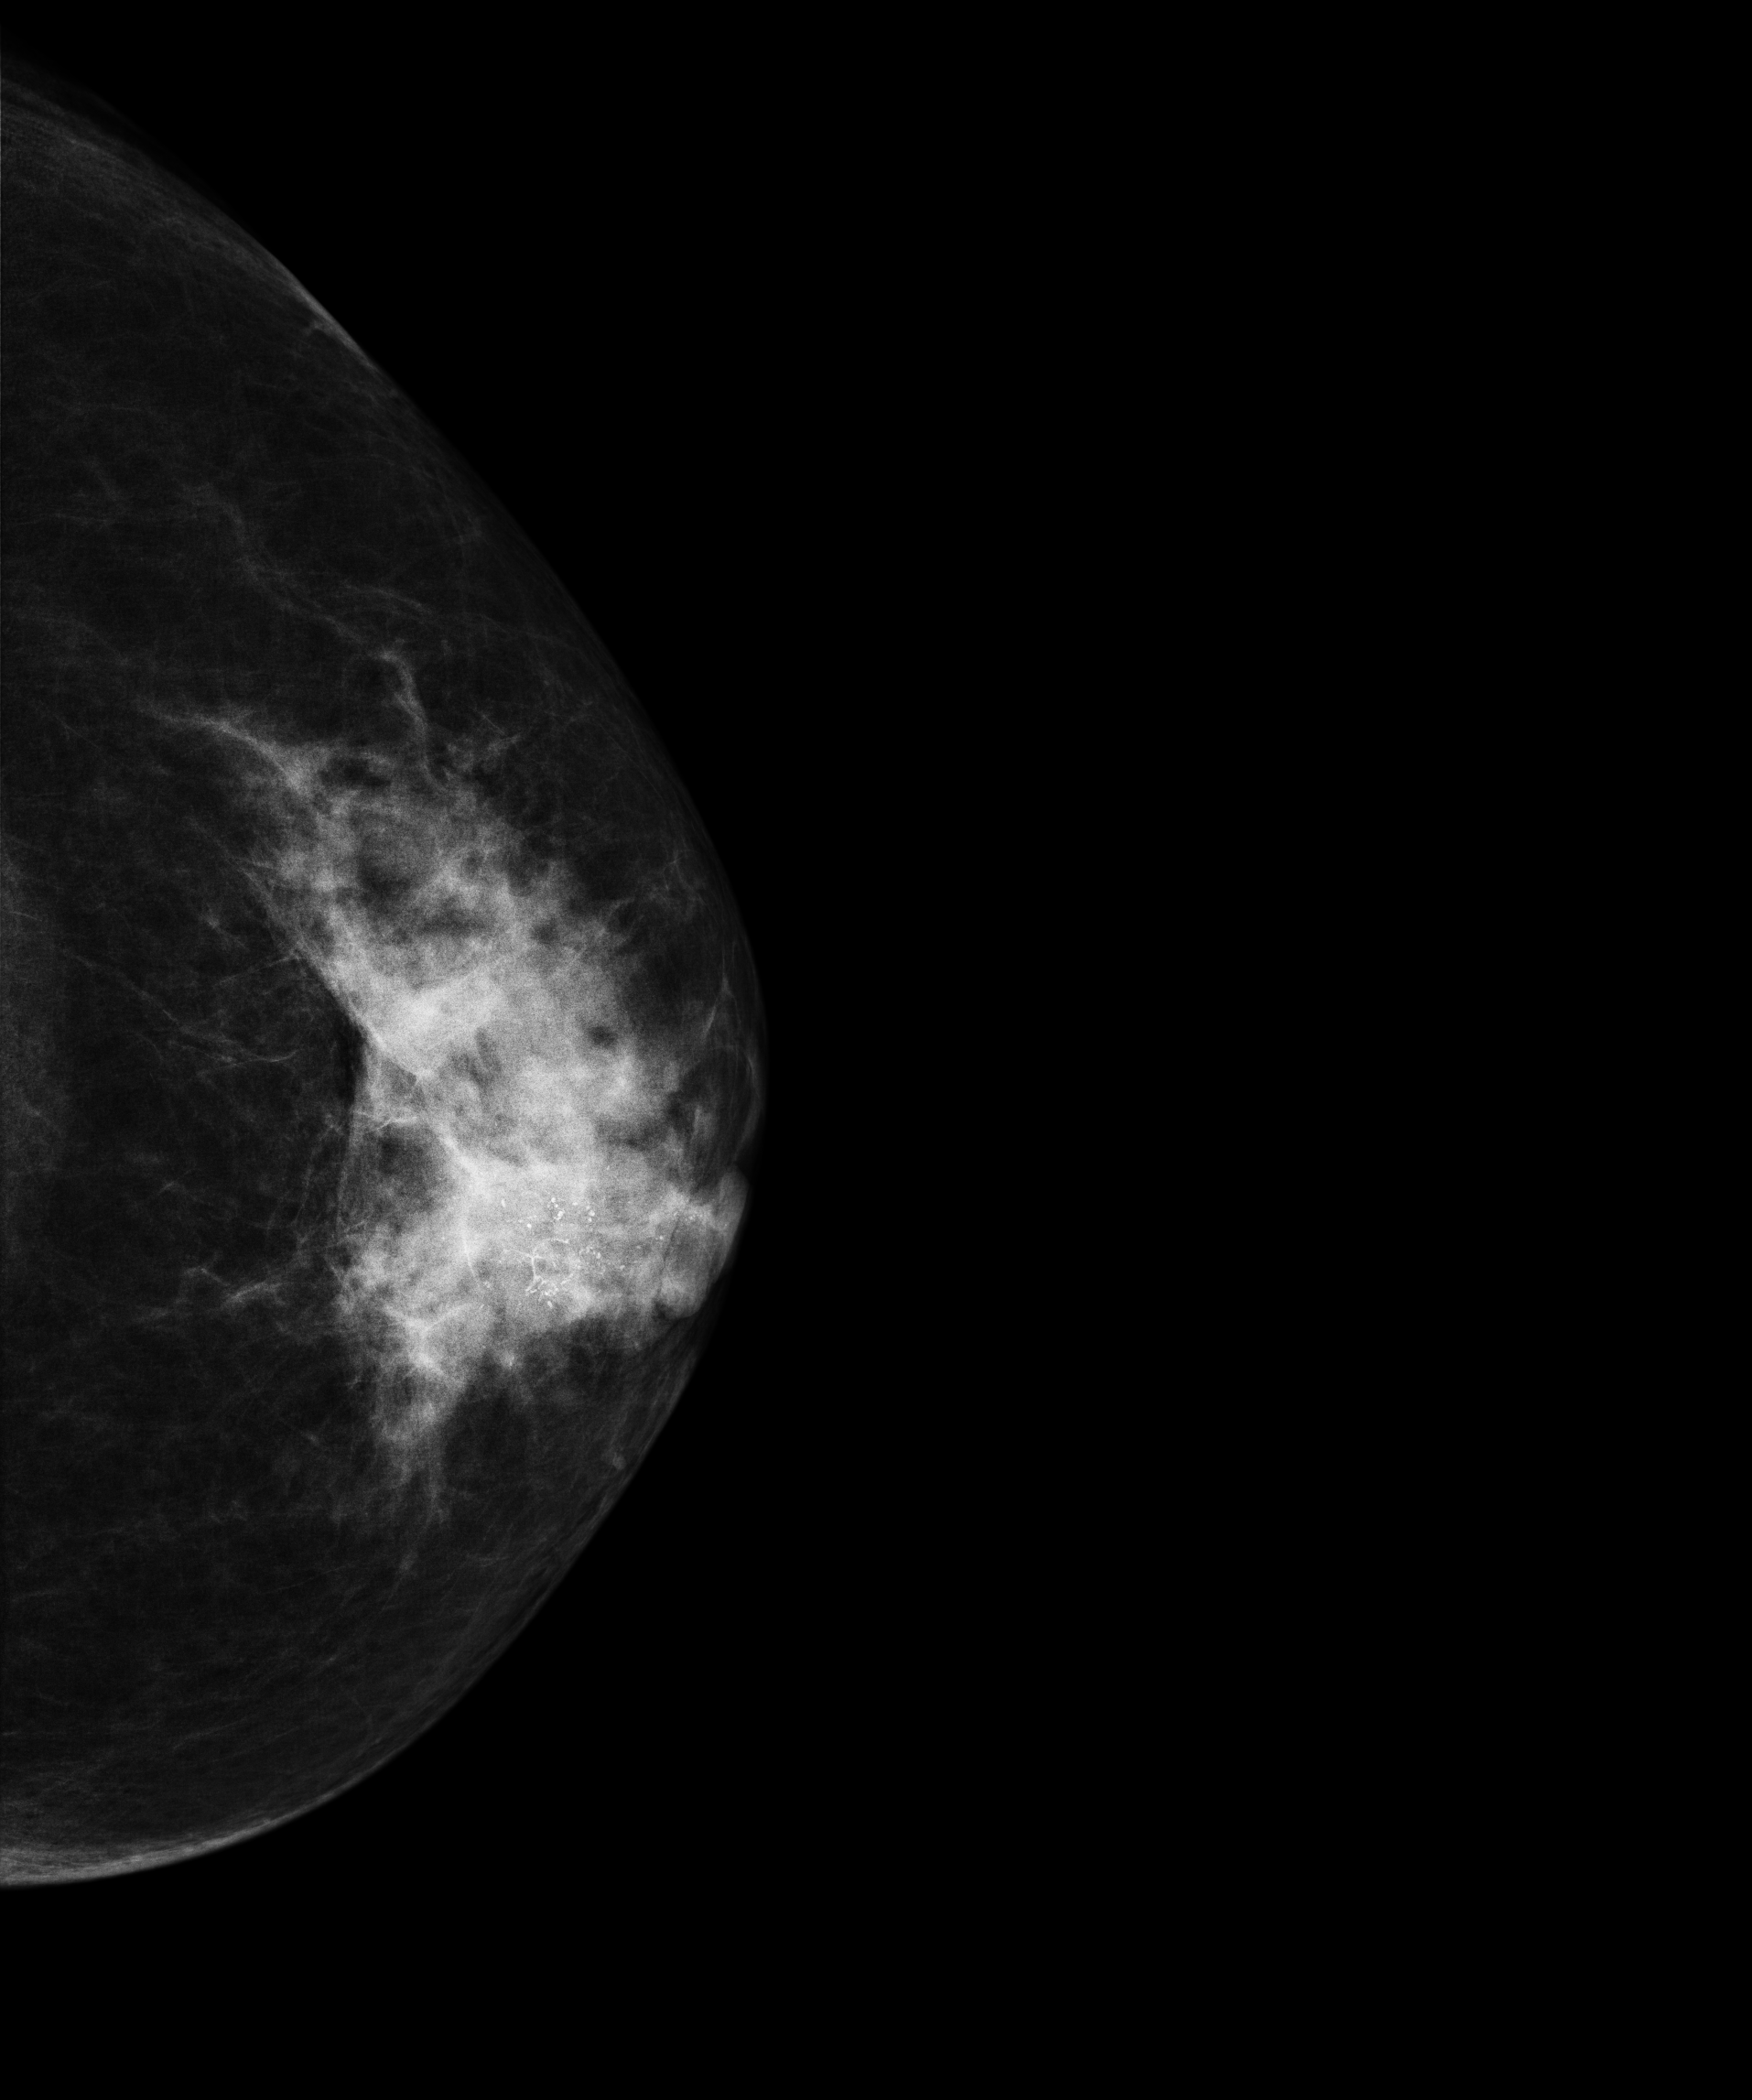
Digital mammography. Left breast, CC projection. 63 y/o patient.
This breast has a mass and calcifications, histologically confirmed malignant.